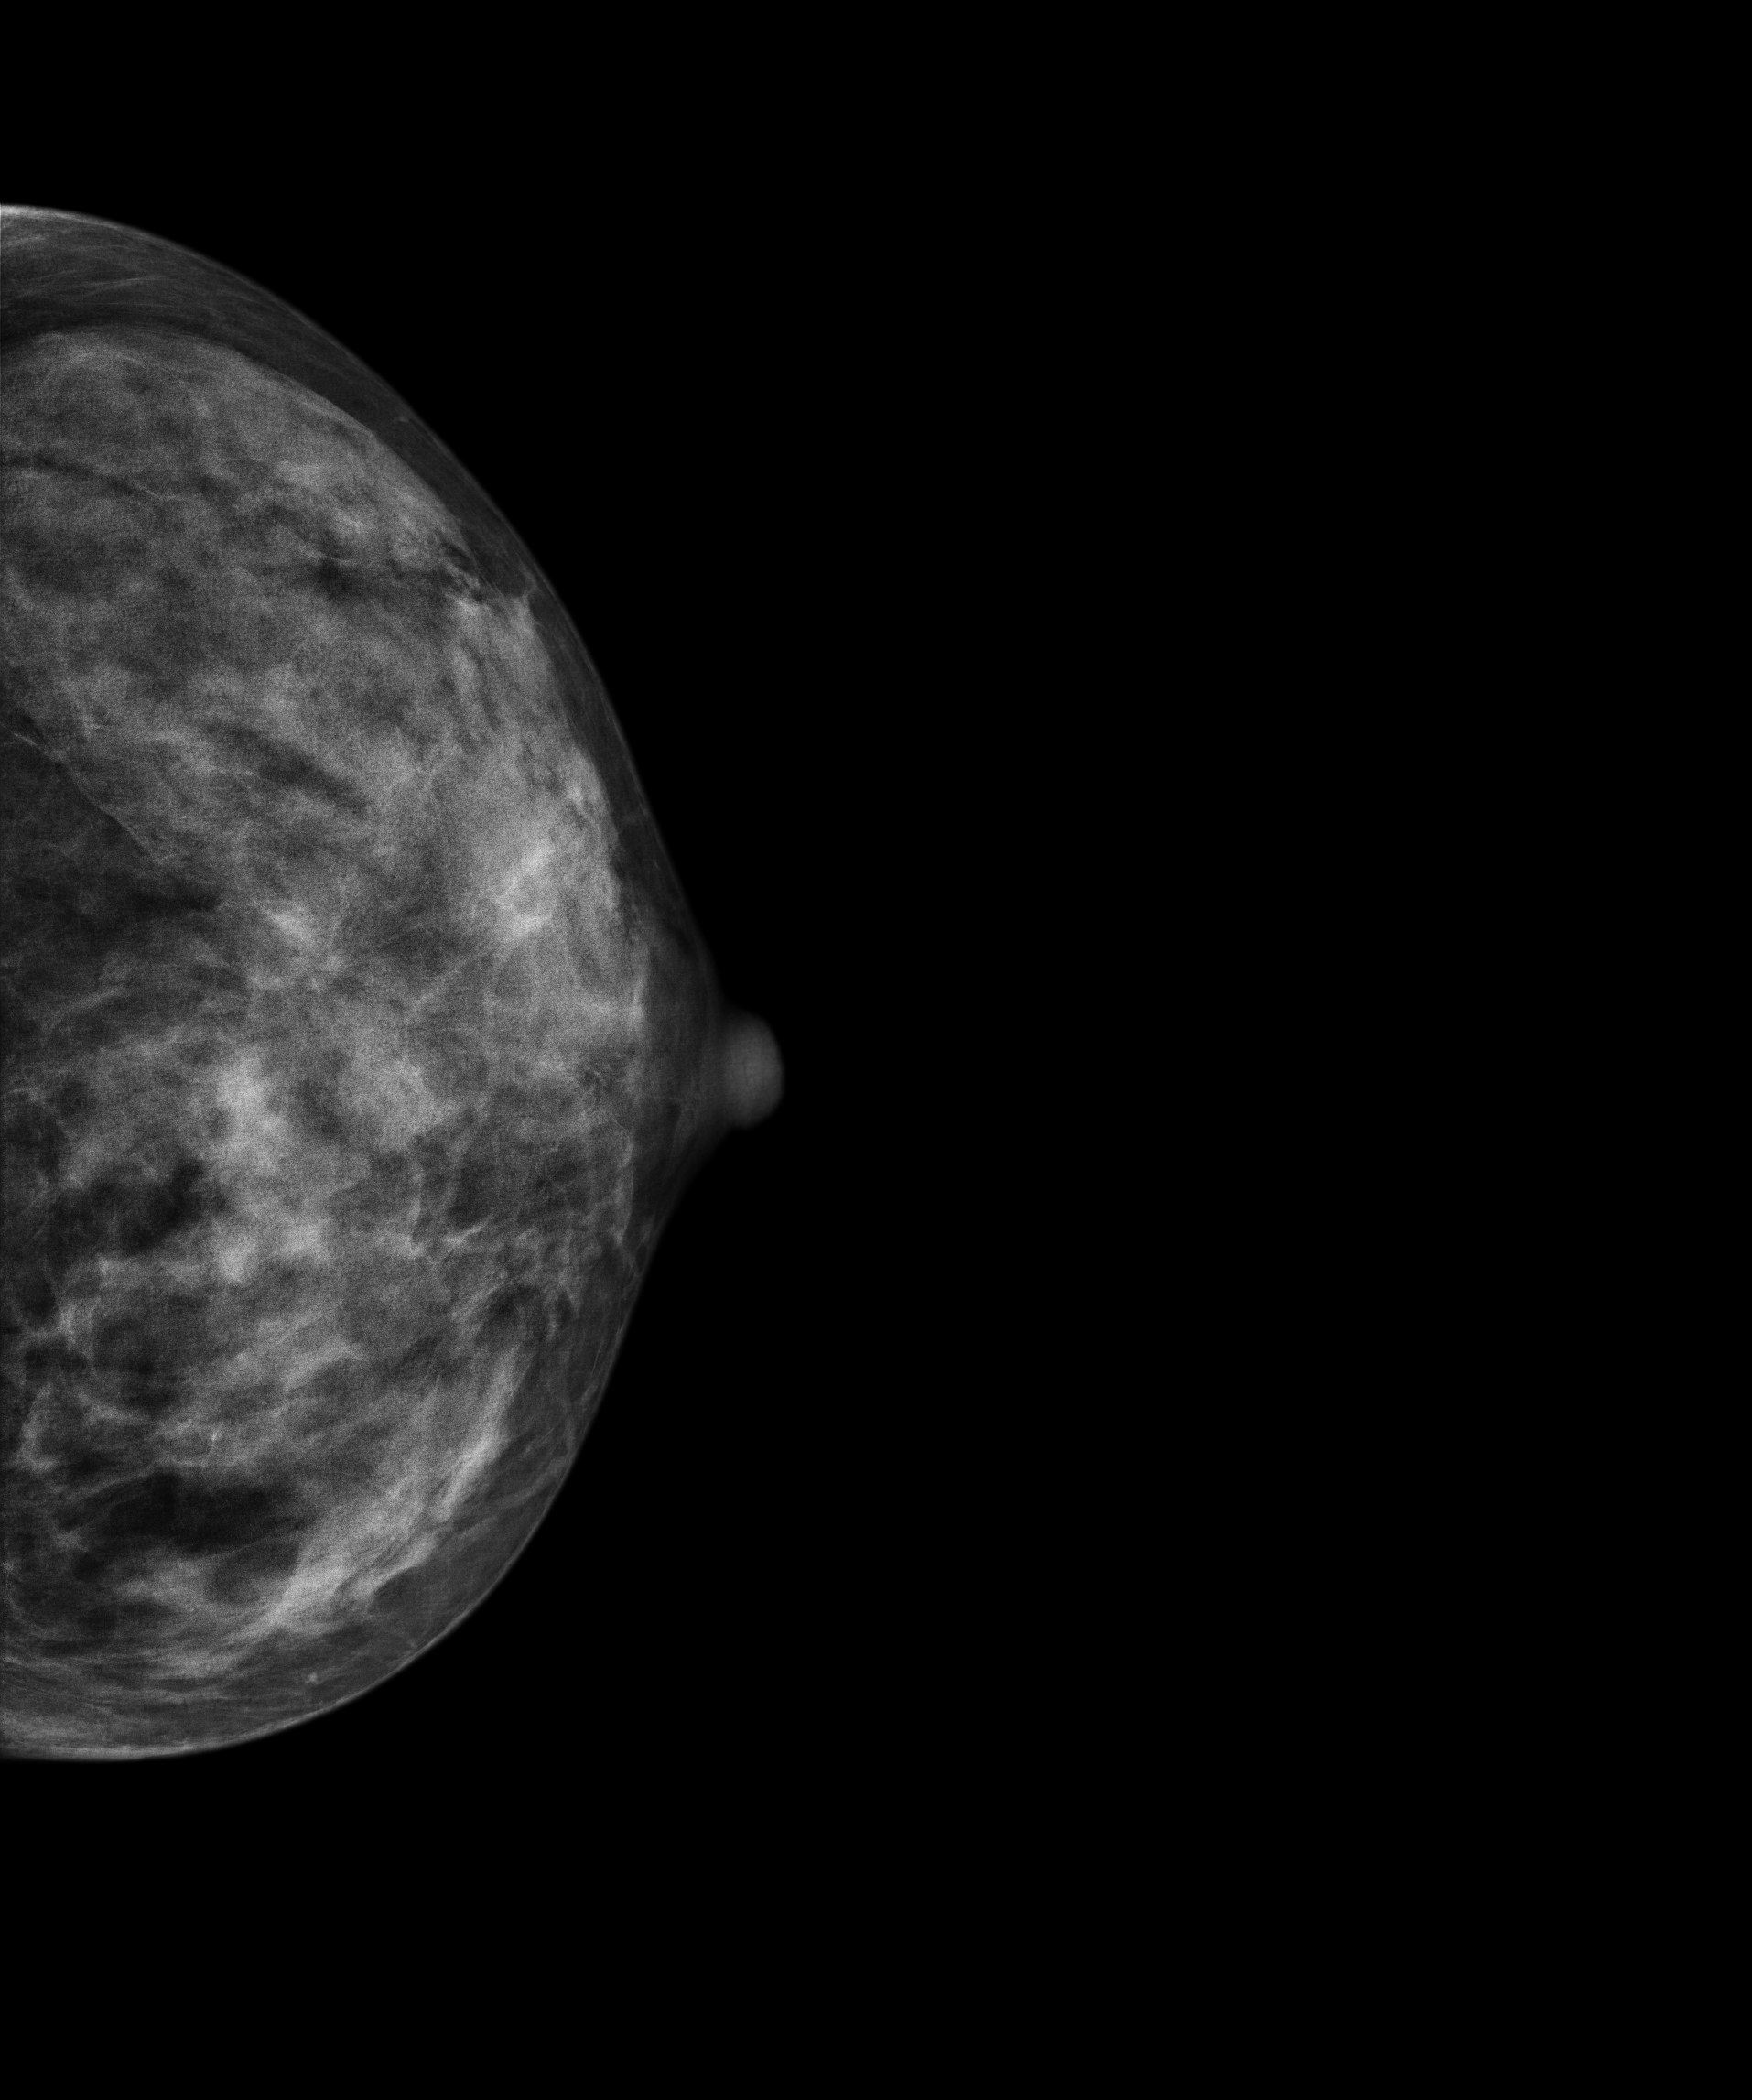
CC mammogram of the left breast. 32-year-old patient.
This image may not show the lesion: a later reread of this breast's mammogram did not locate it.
This breast has a mass, biopsy-confirmed benign.